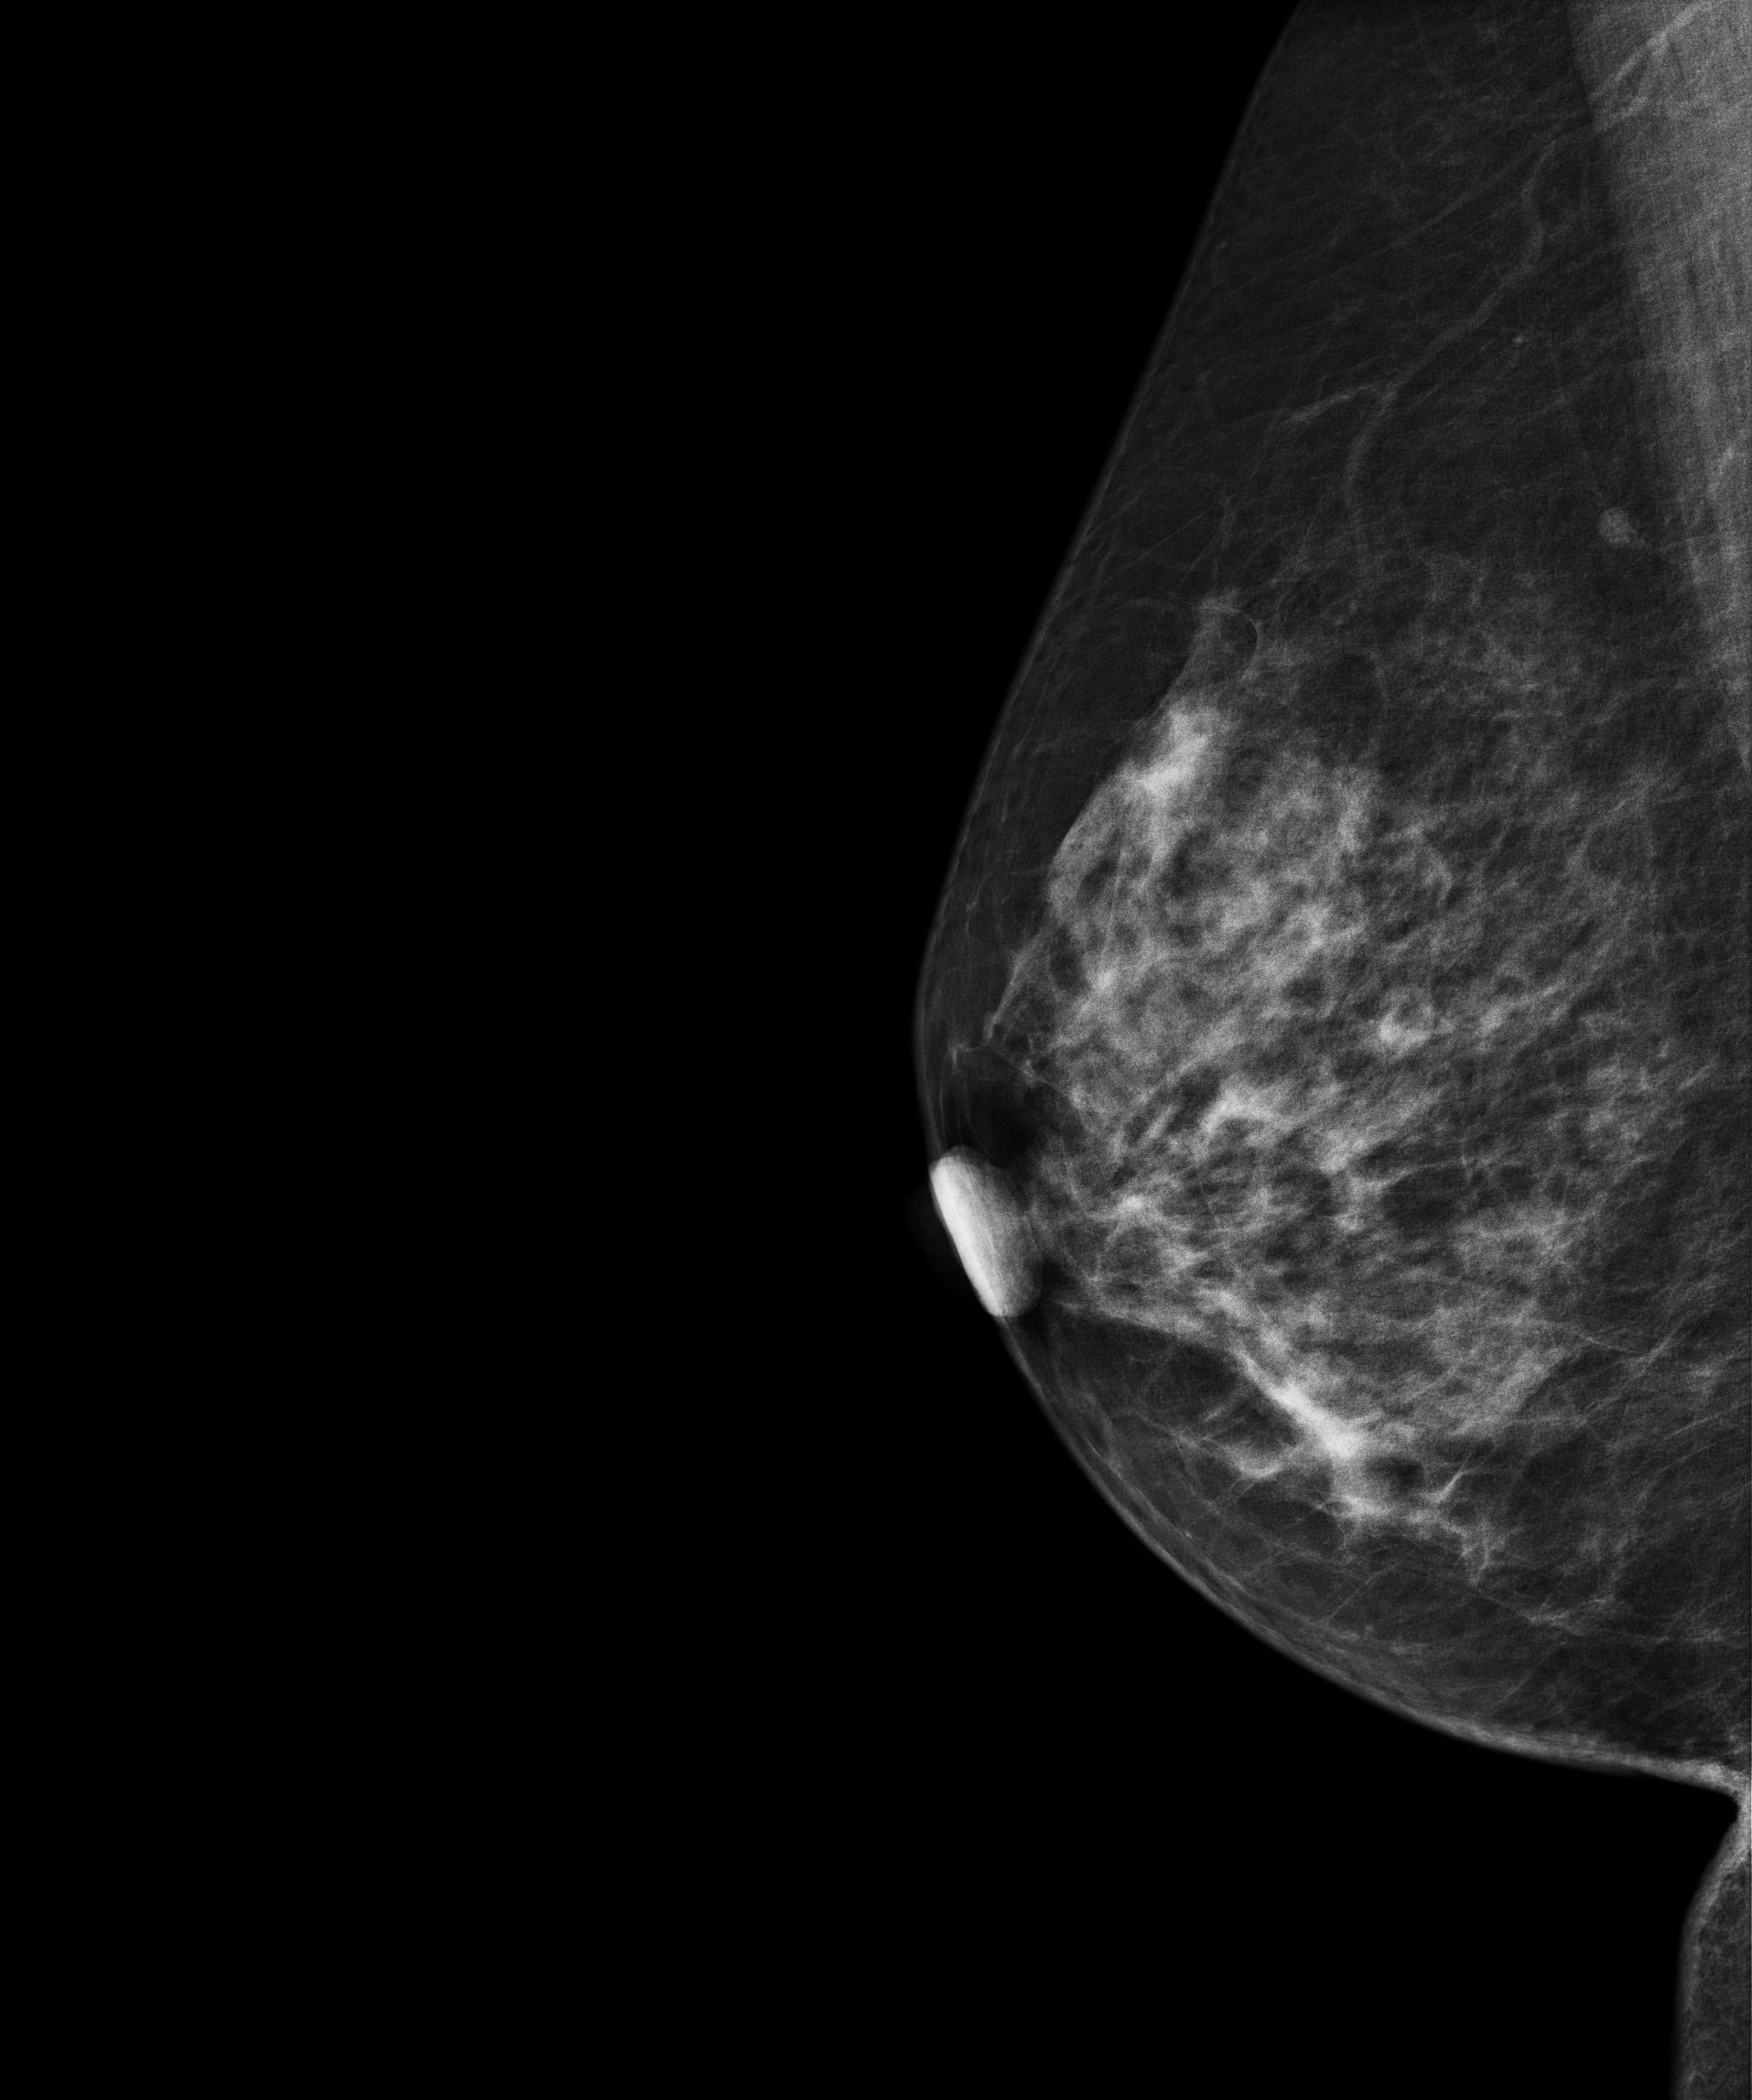
Mammogram, right breast, medio-lateral oblique view. Patient age 61.
Contralateral breast — no documented abnormality on this side.